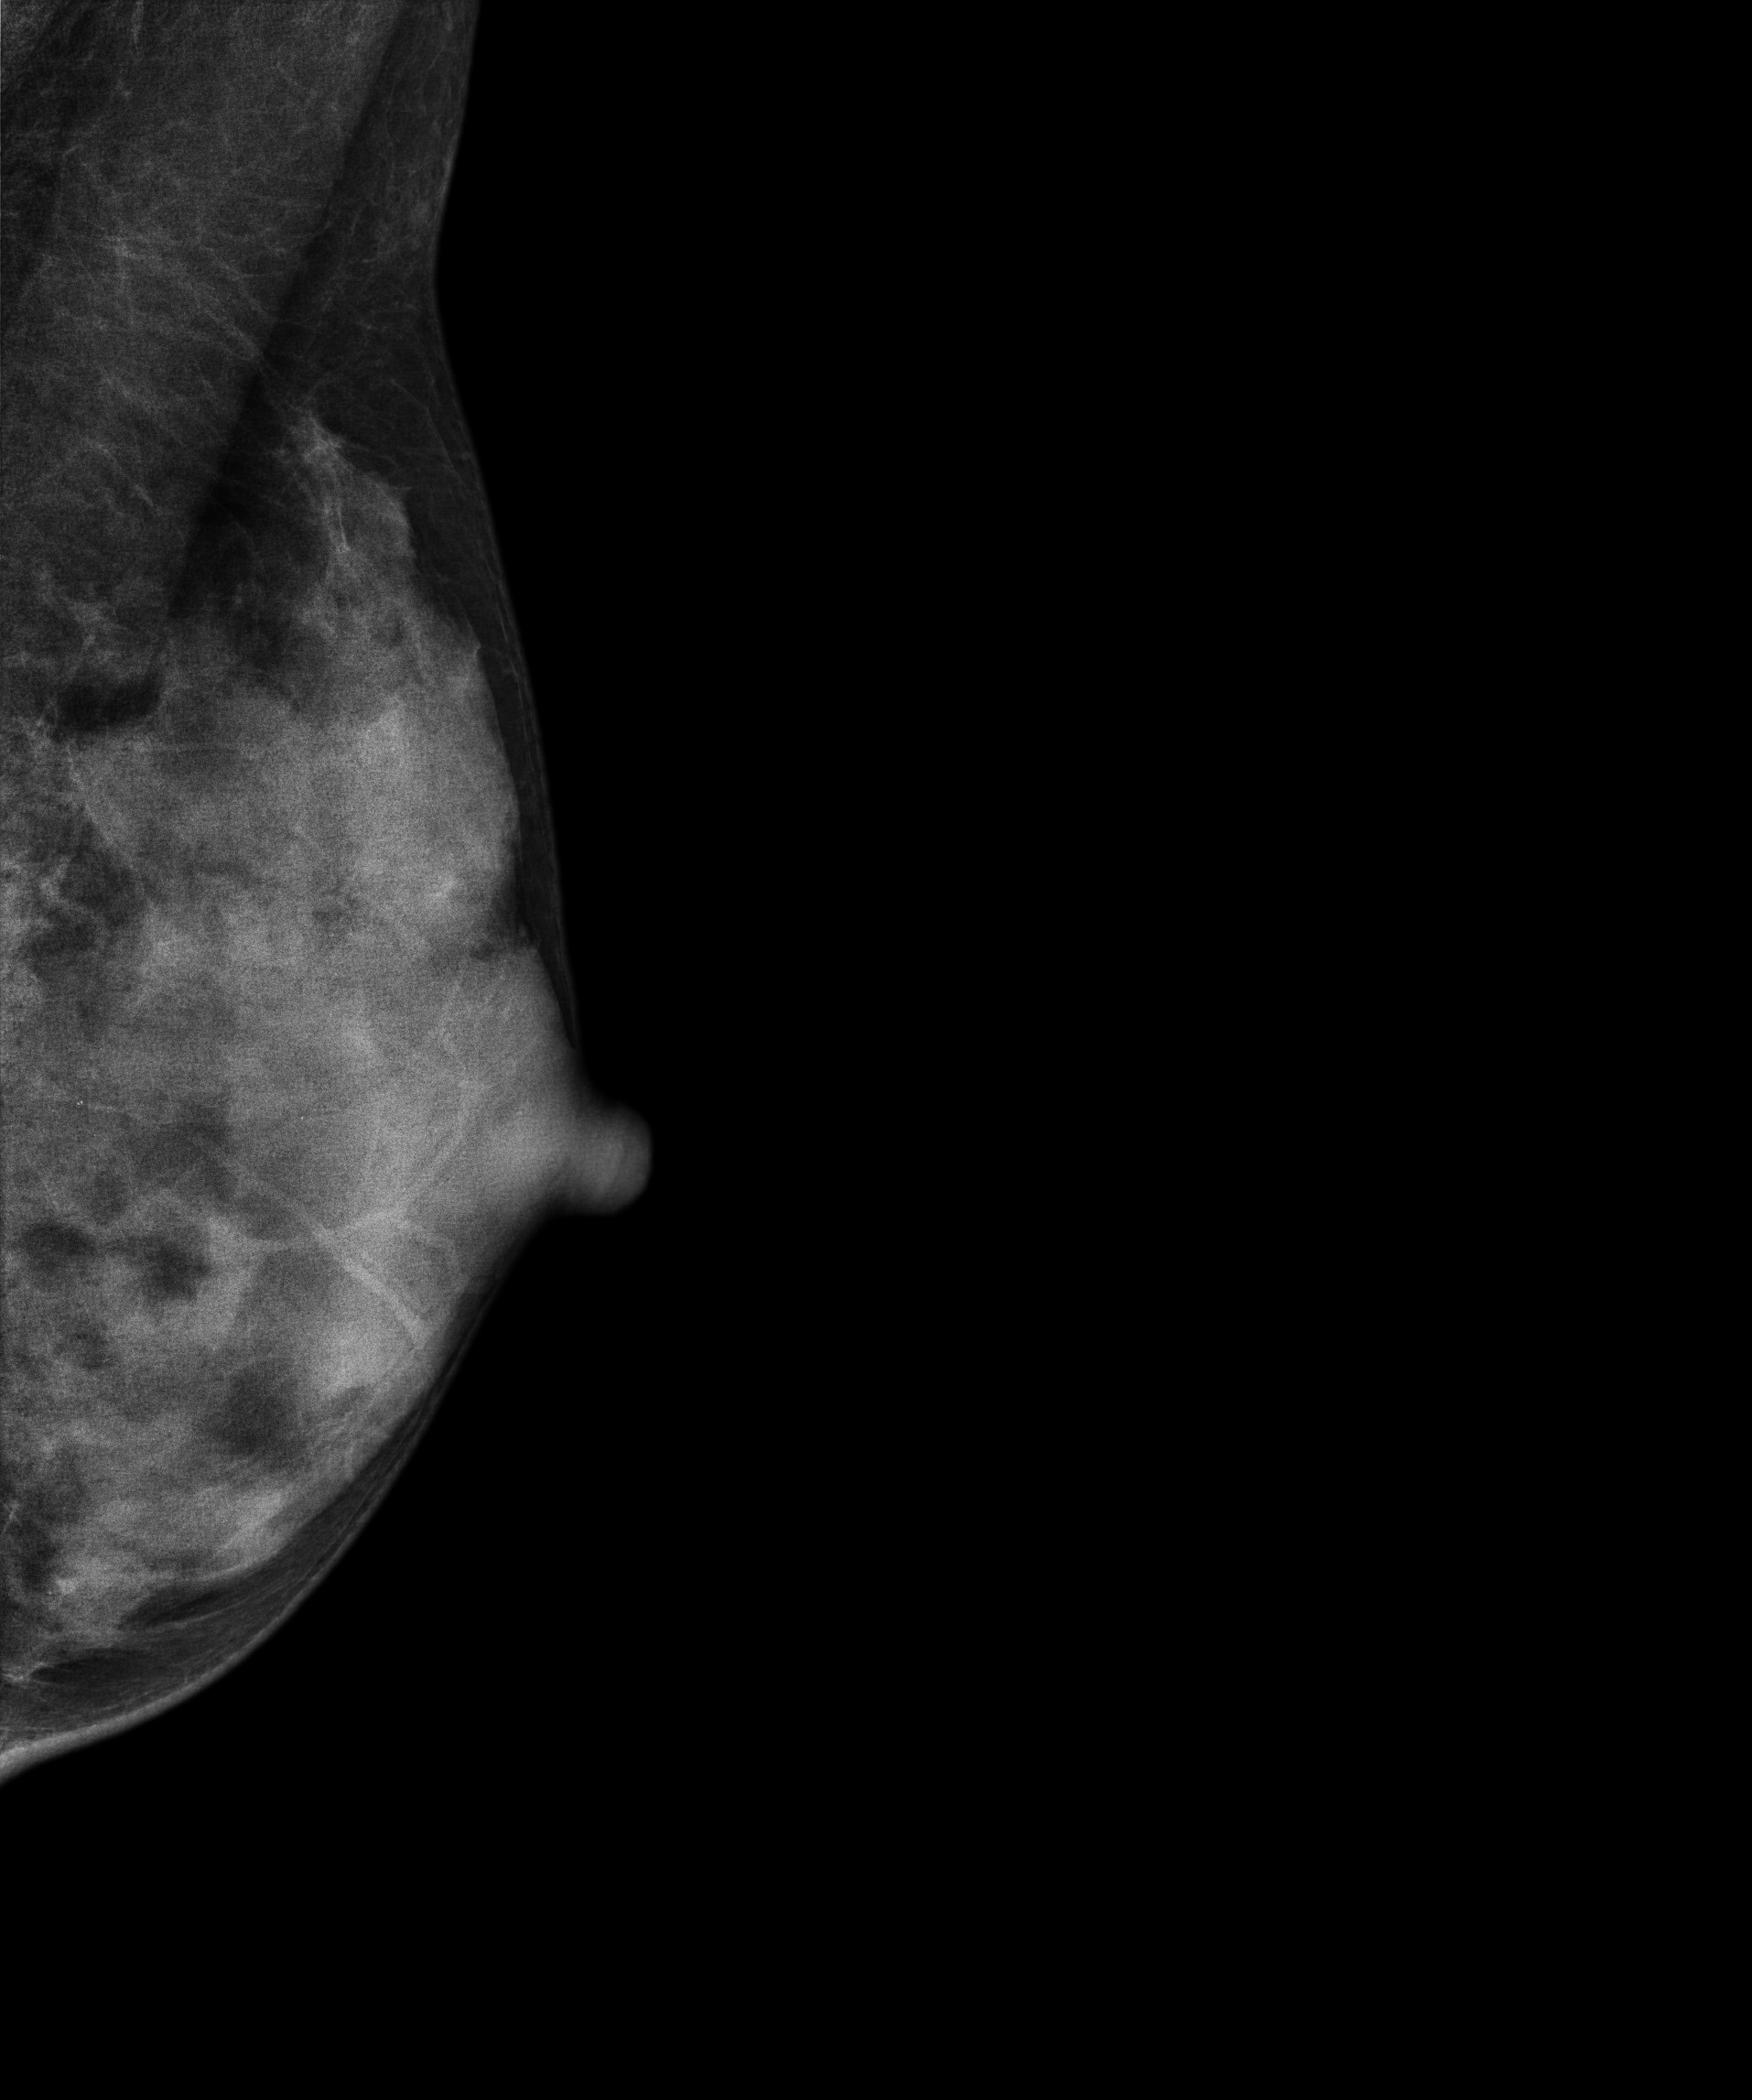
Medio-lateral oblique mammogram of the left breast. 42 y/o patient.
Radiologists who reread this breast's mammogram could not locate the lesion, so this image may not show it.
This breast has a mass, pathology-confirmed benign.